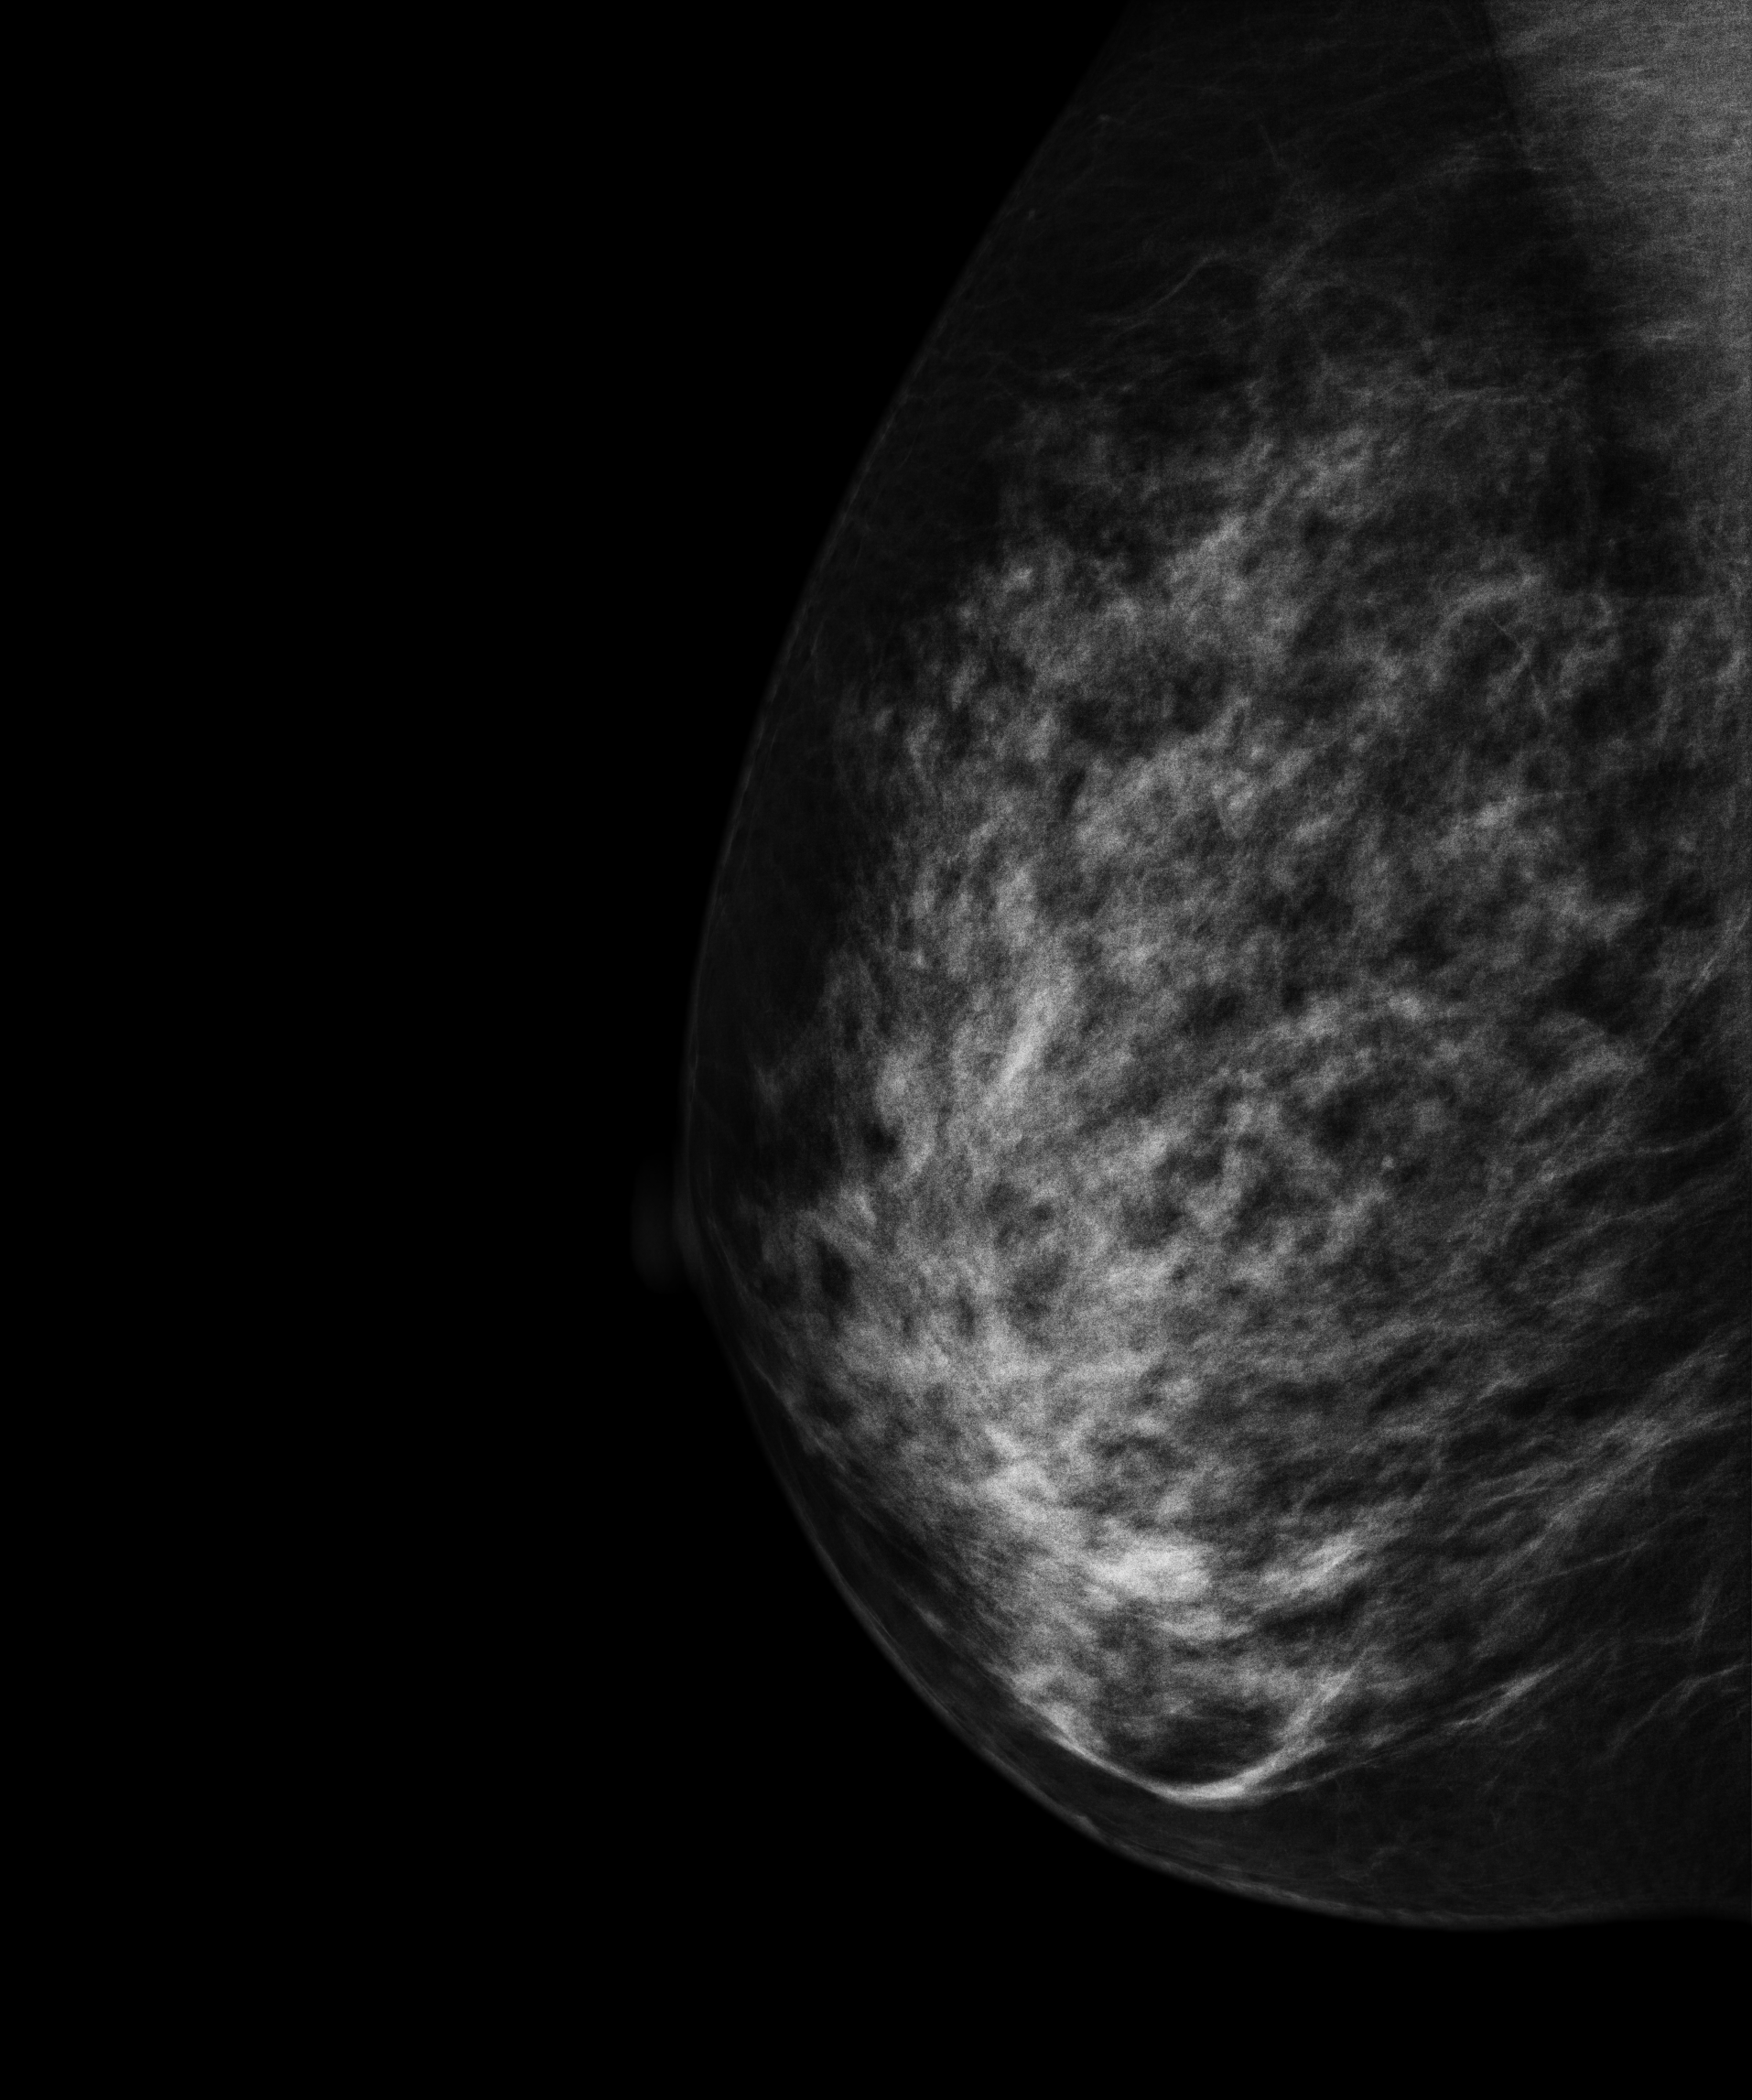
Right-breast mammogram, medio-lateral oblique. 42 y/o patient.
Contralateral breast — no documented abnormality on this side.